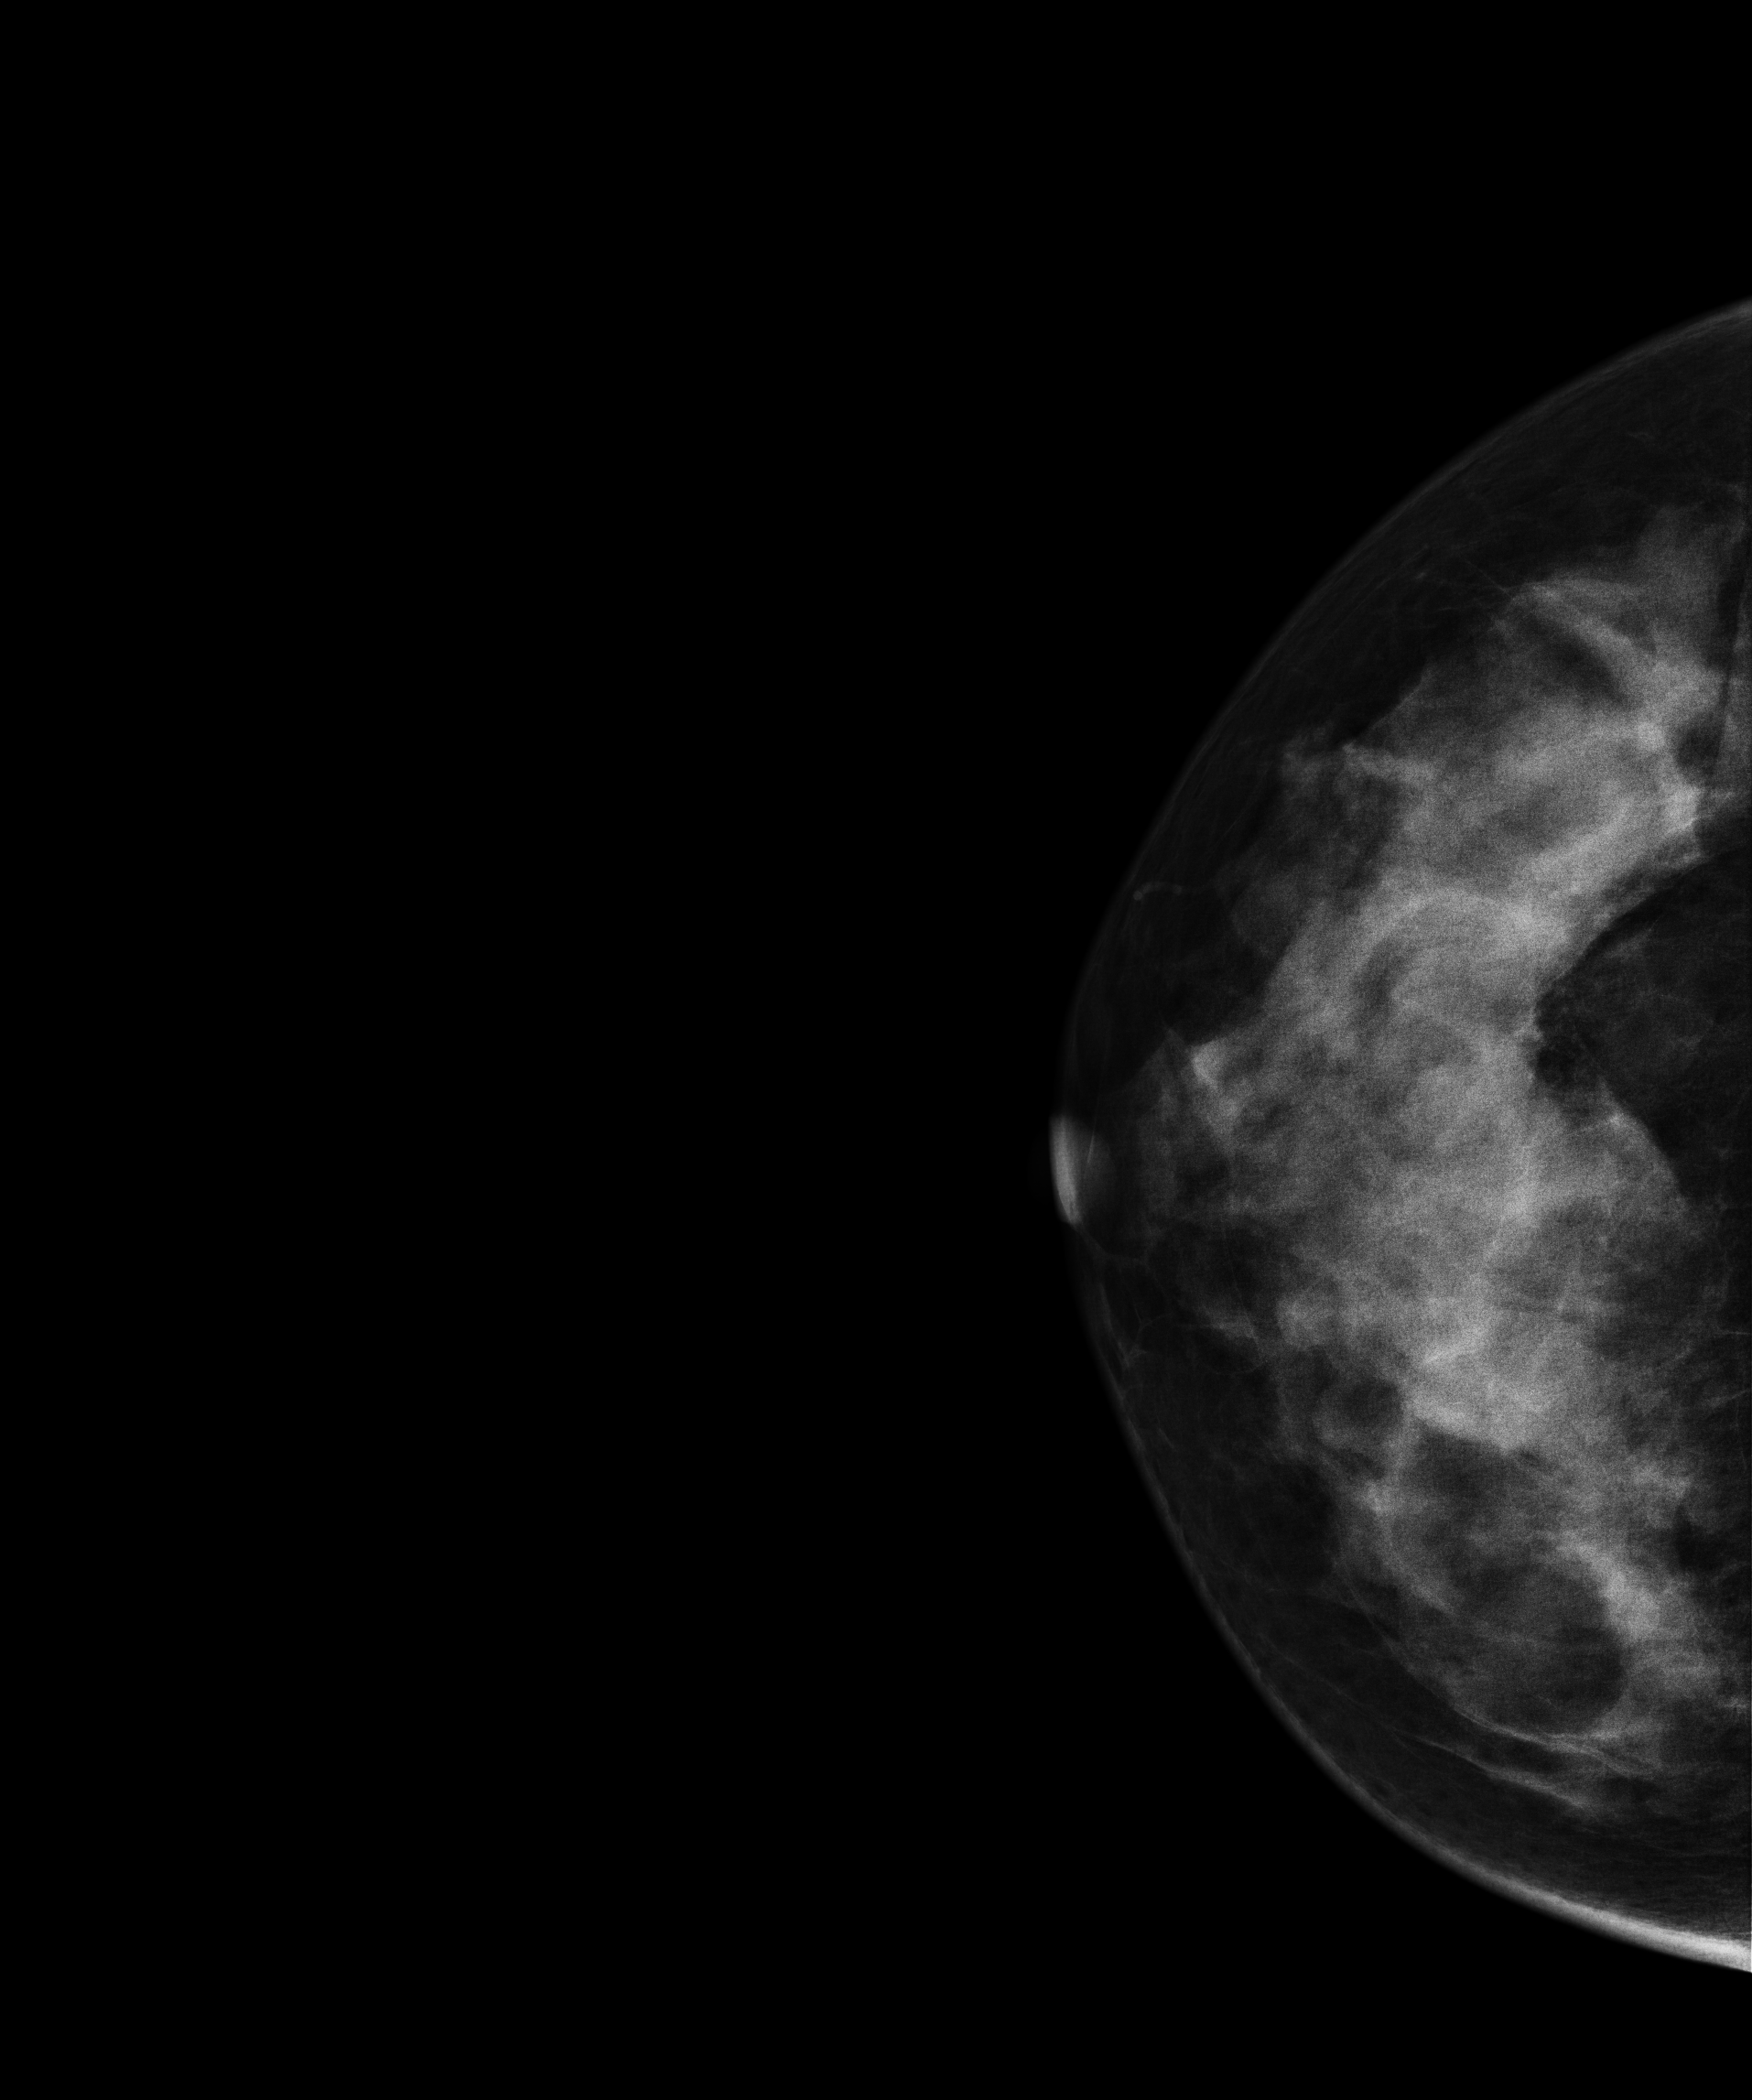
Cranio-caudal mammogram of the right breast. 43 y/o patient.
This breast has calcifications, biopsy-confirmed benign.